Mammogram, left breast, cranio-caudal view. 59 y/o patient.
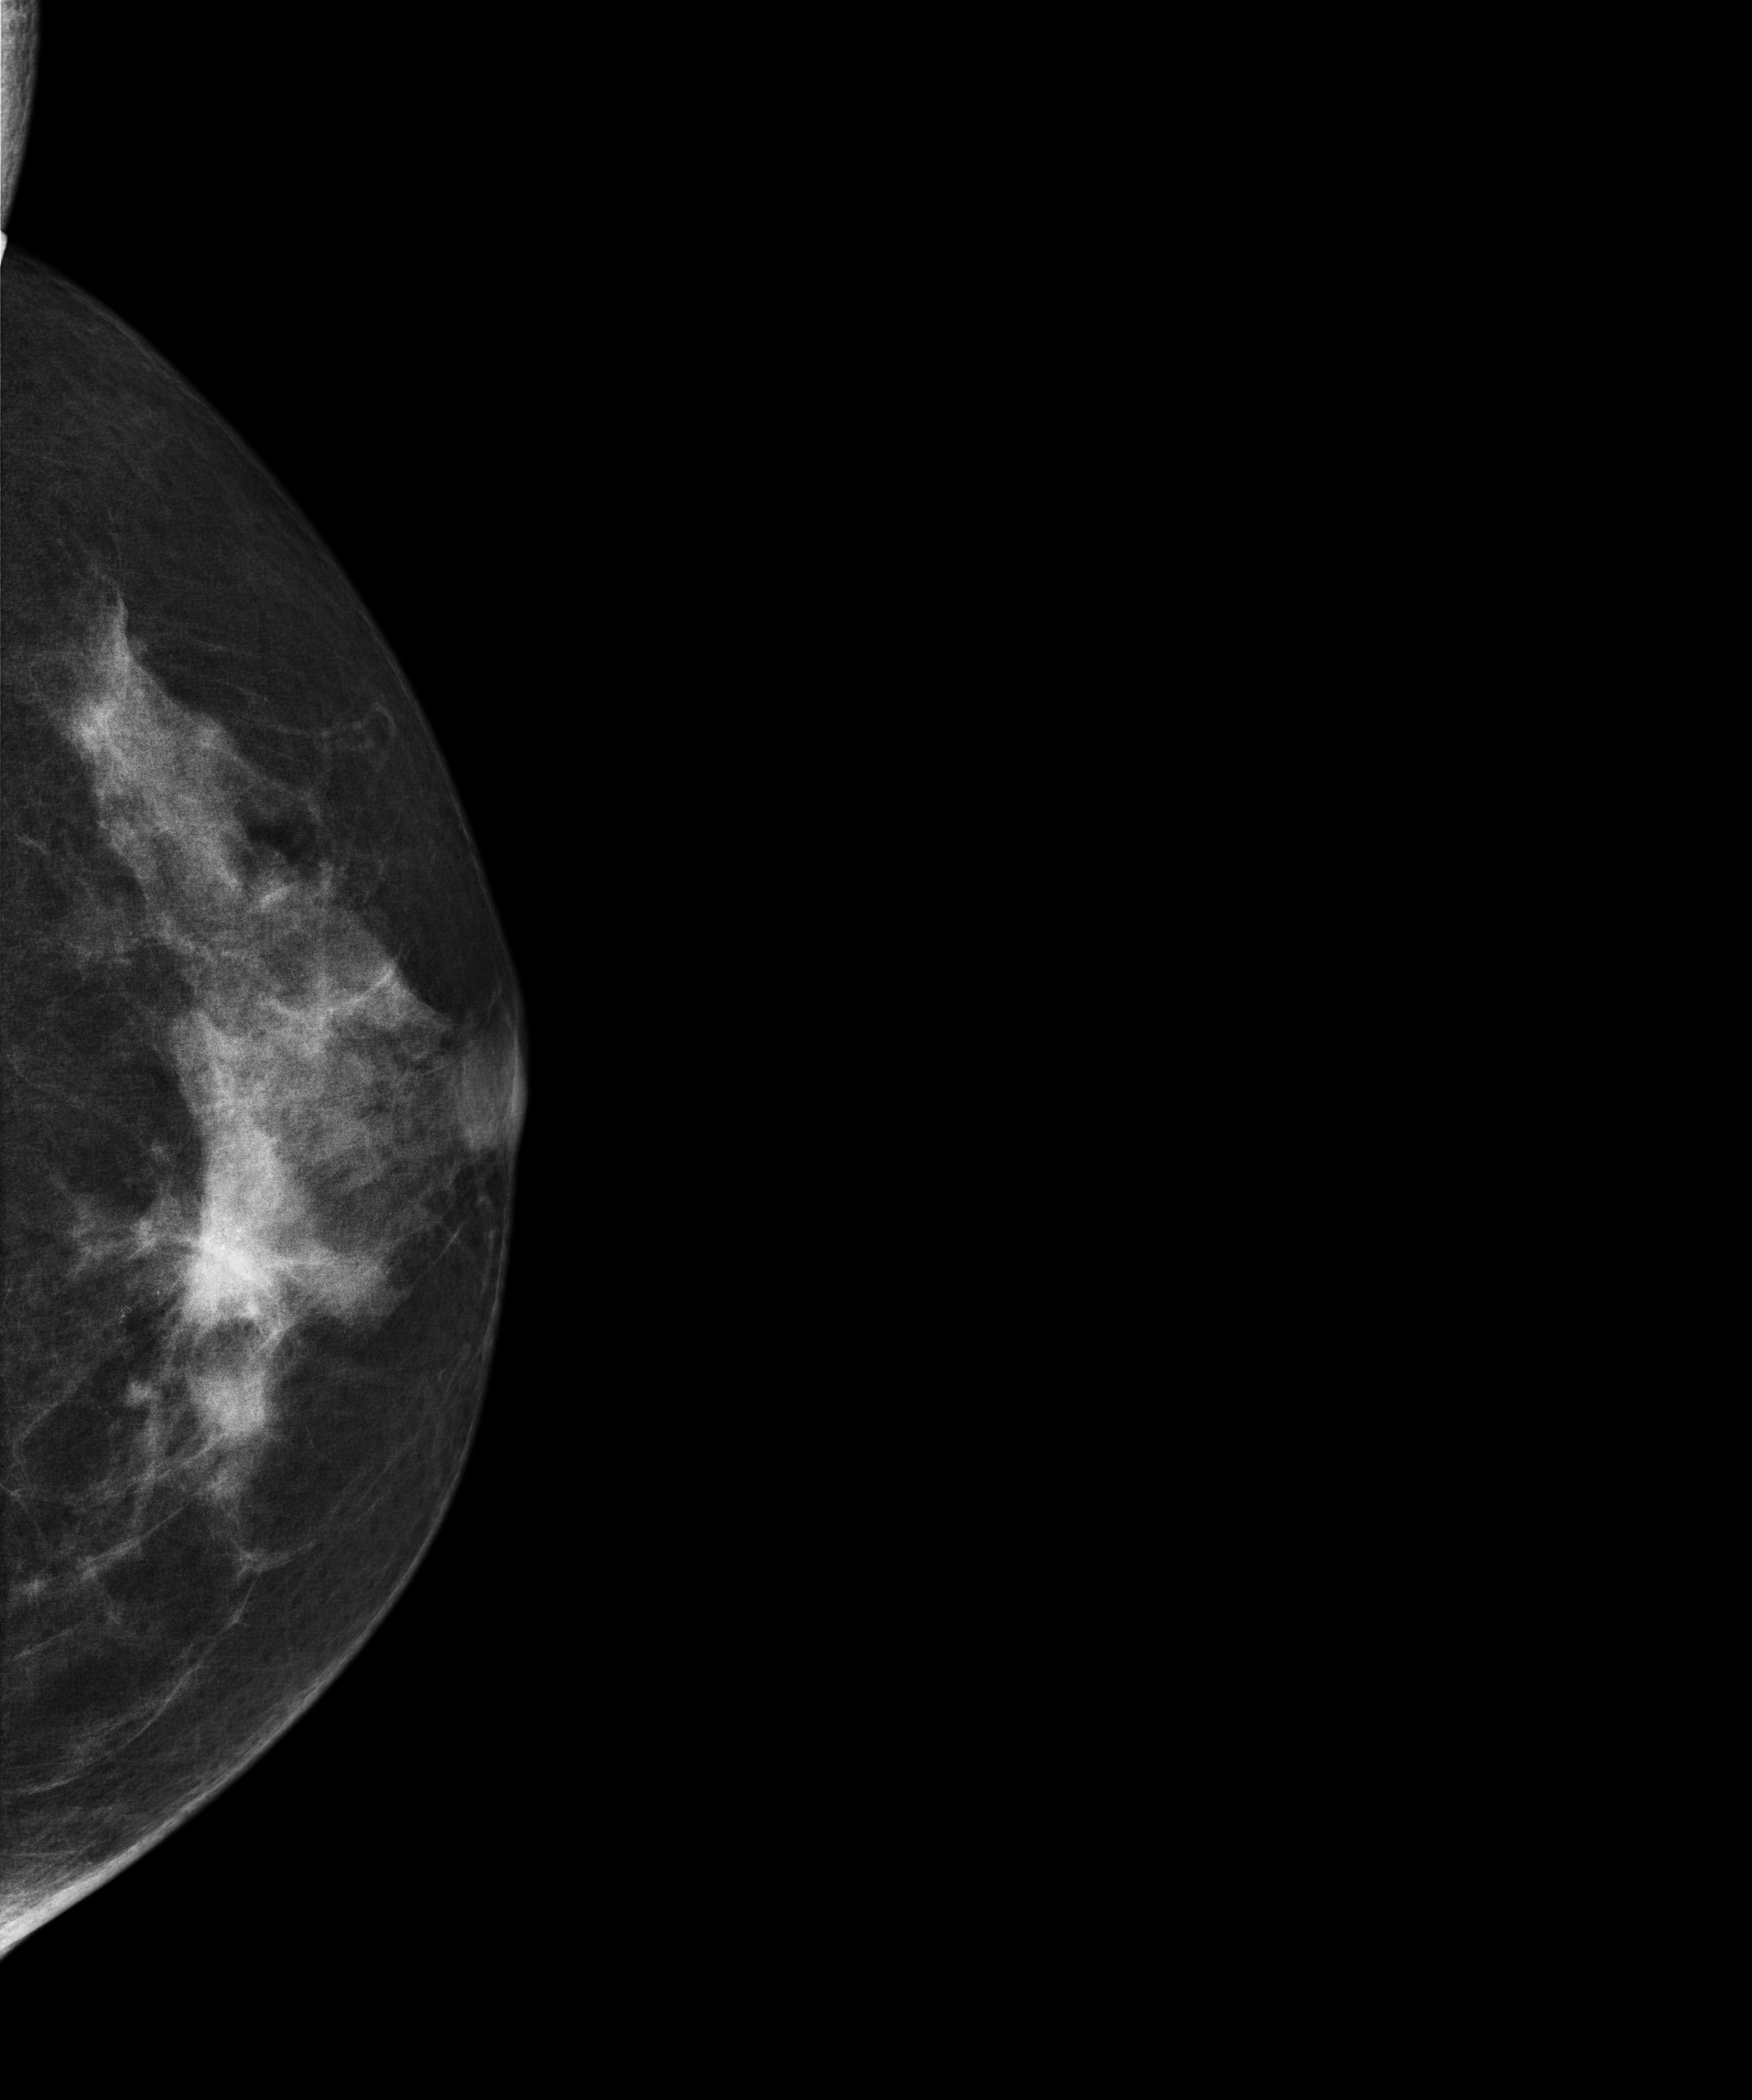
This breast has a mass and calcifications, histologically confirmed malignant. Molecular subtype: luminal B.